Digital mammography. Right breast, medio-lateral oblique projection. 57-year-old patient.
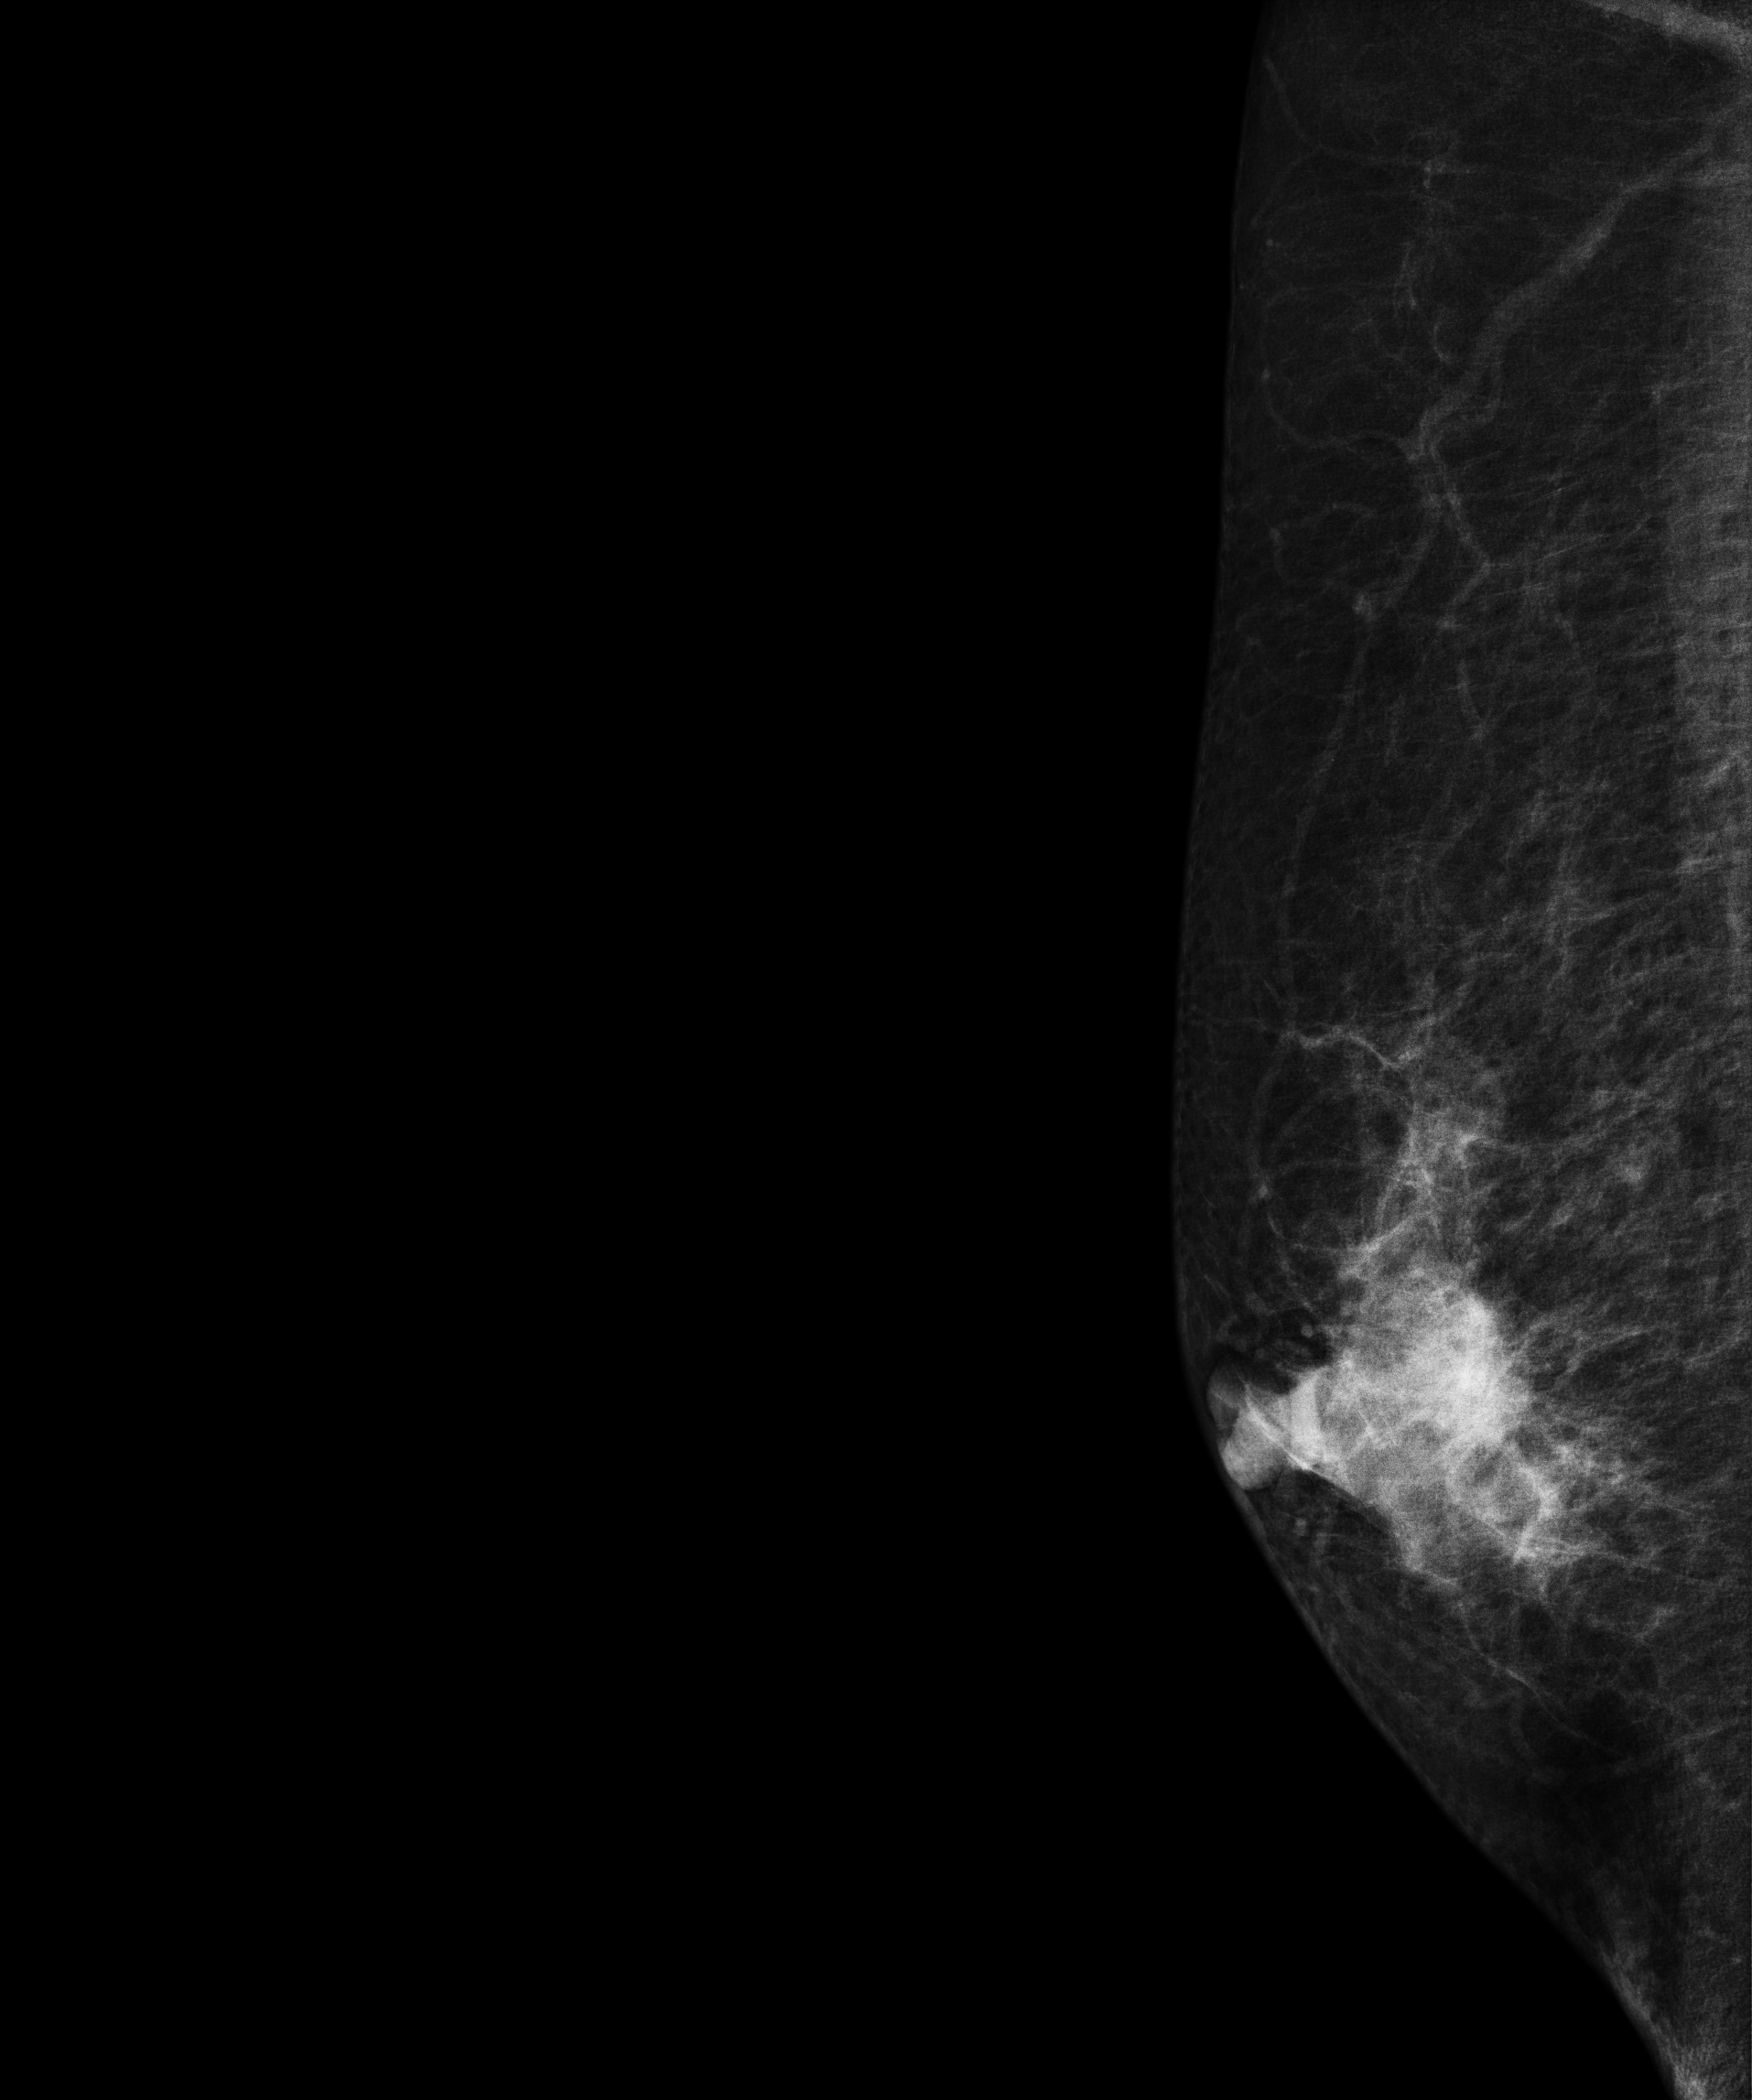
This breast has a mass, histologically confirmed malignant. Molecular subtype: luminal A.